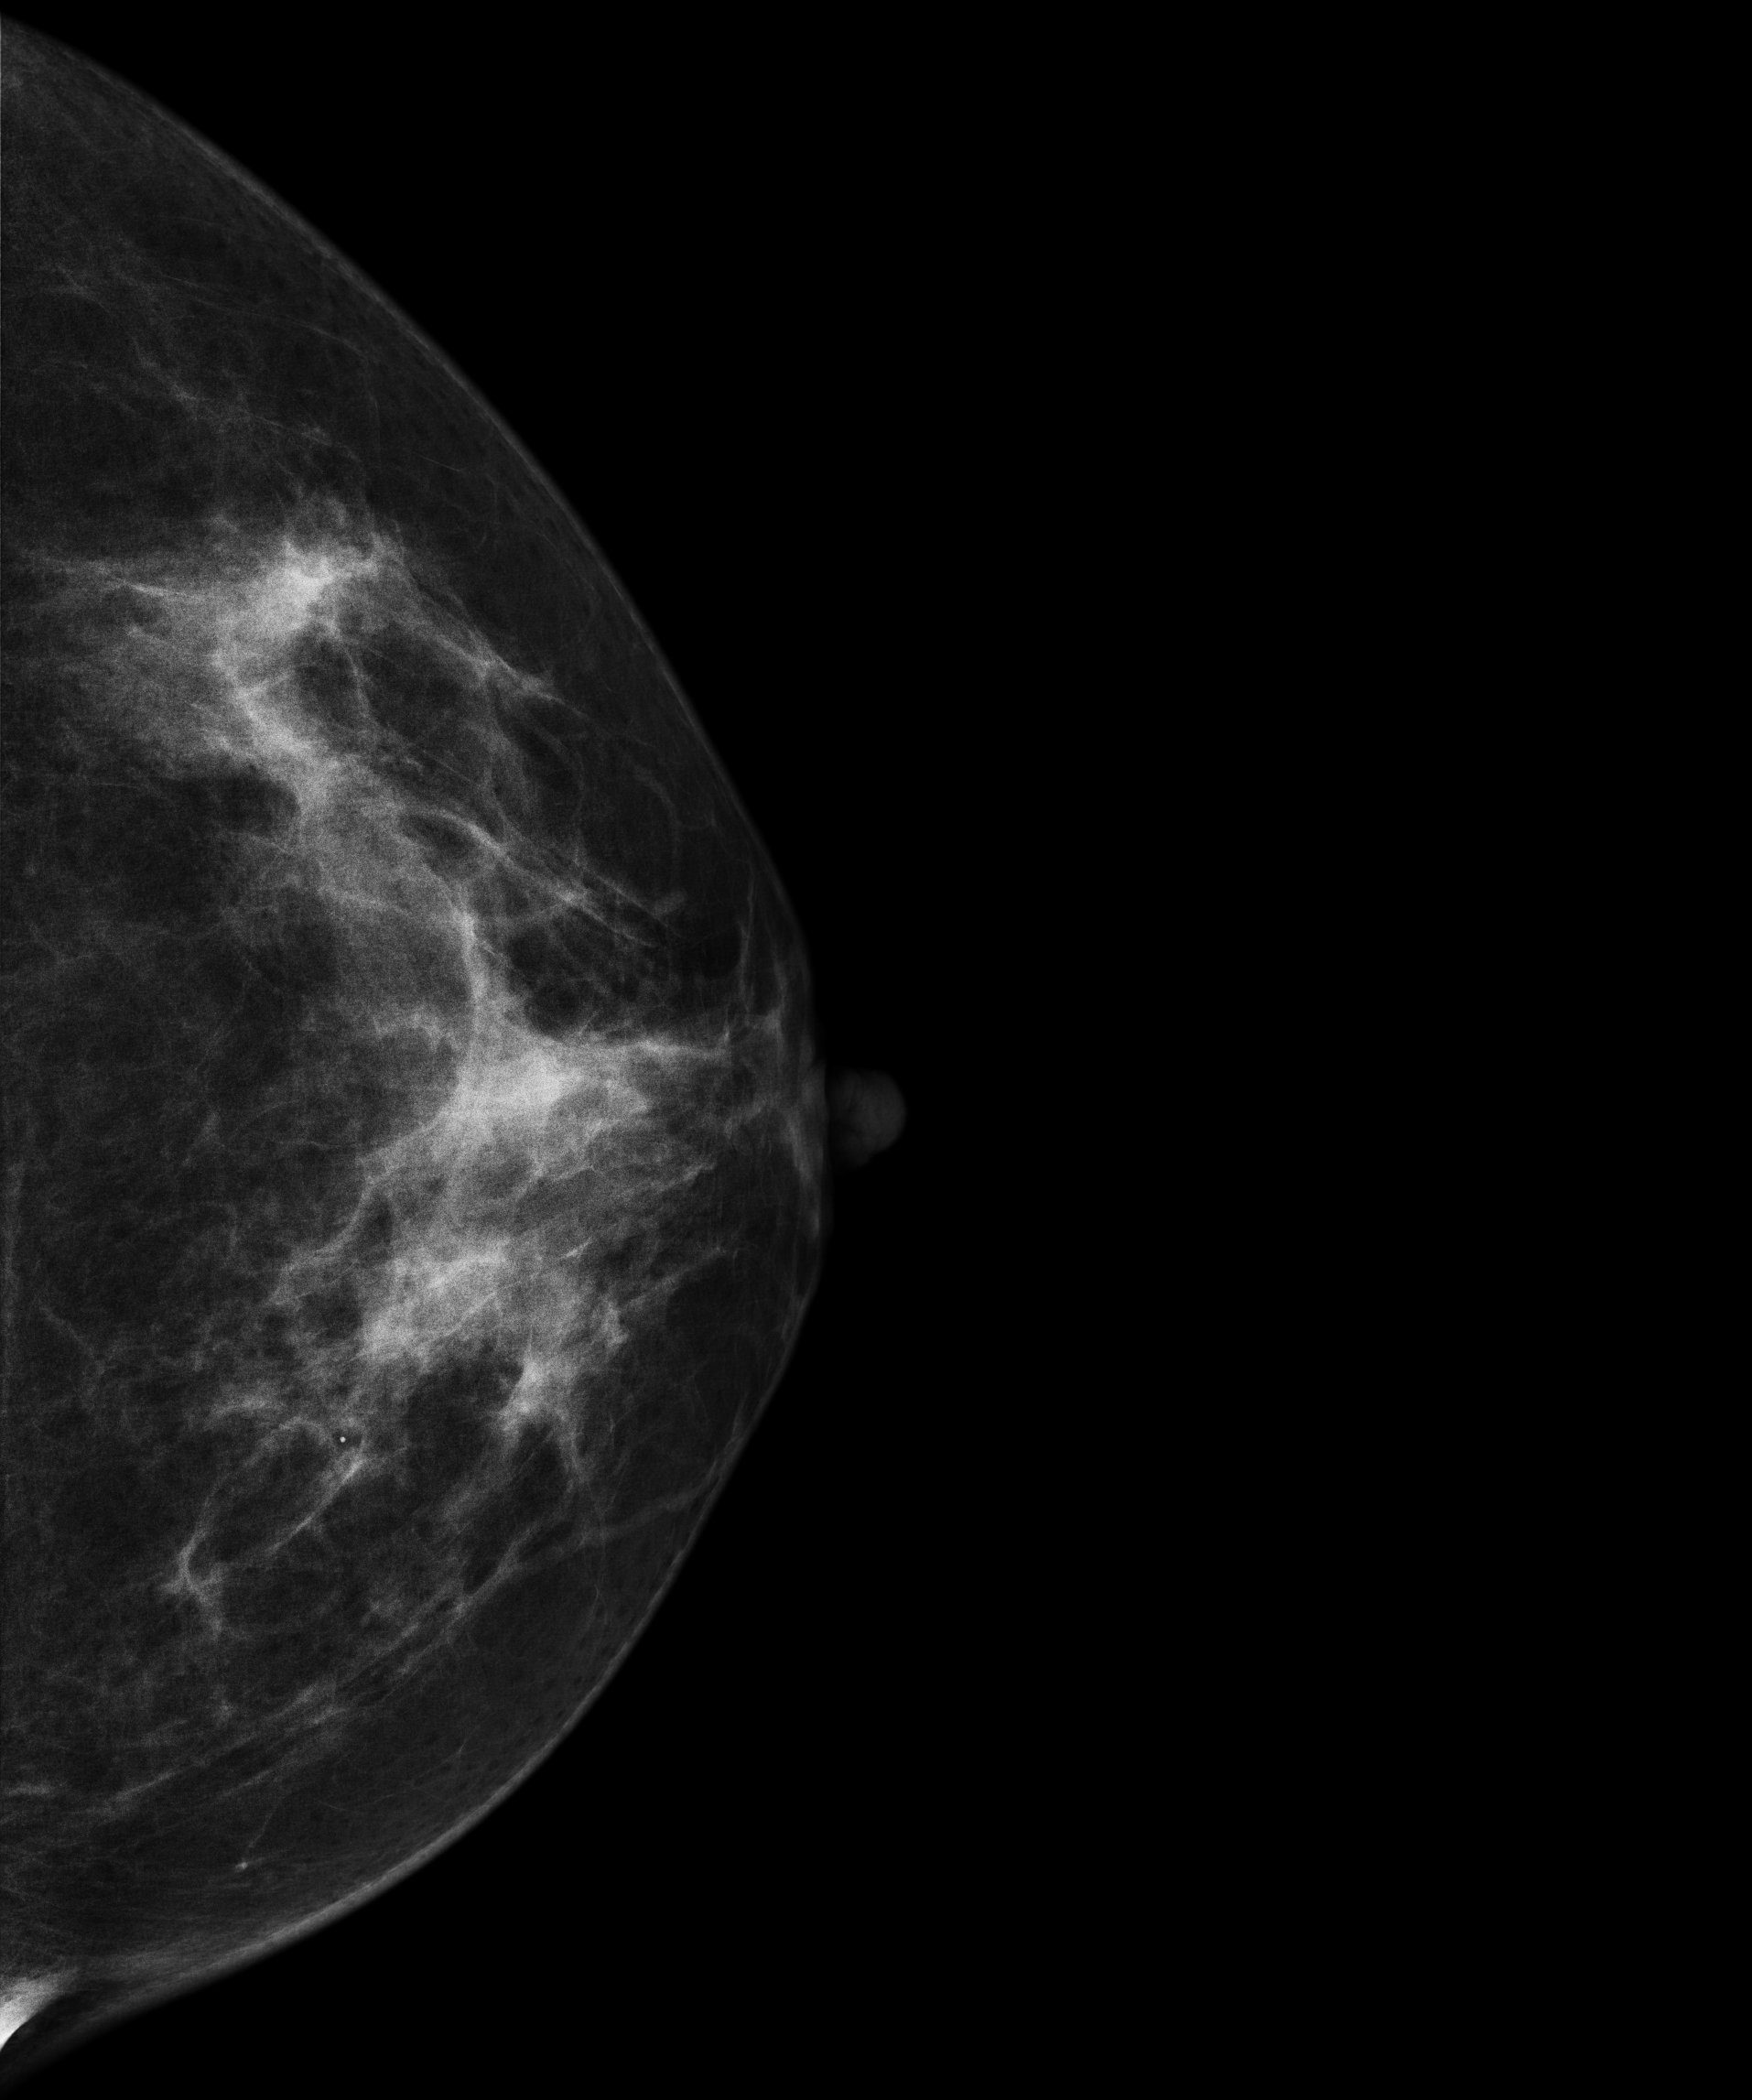
Mammogram — left cranio-caudal. Patient age 44.
Contralateral breast — no documented abnormality on this side.